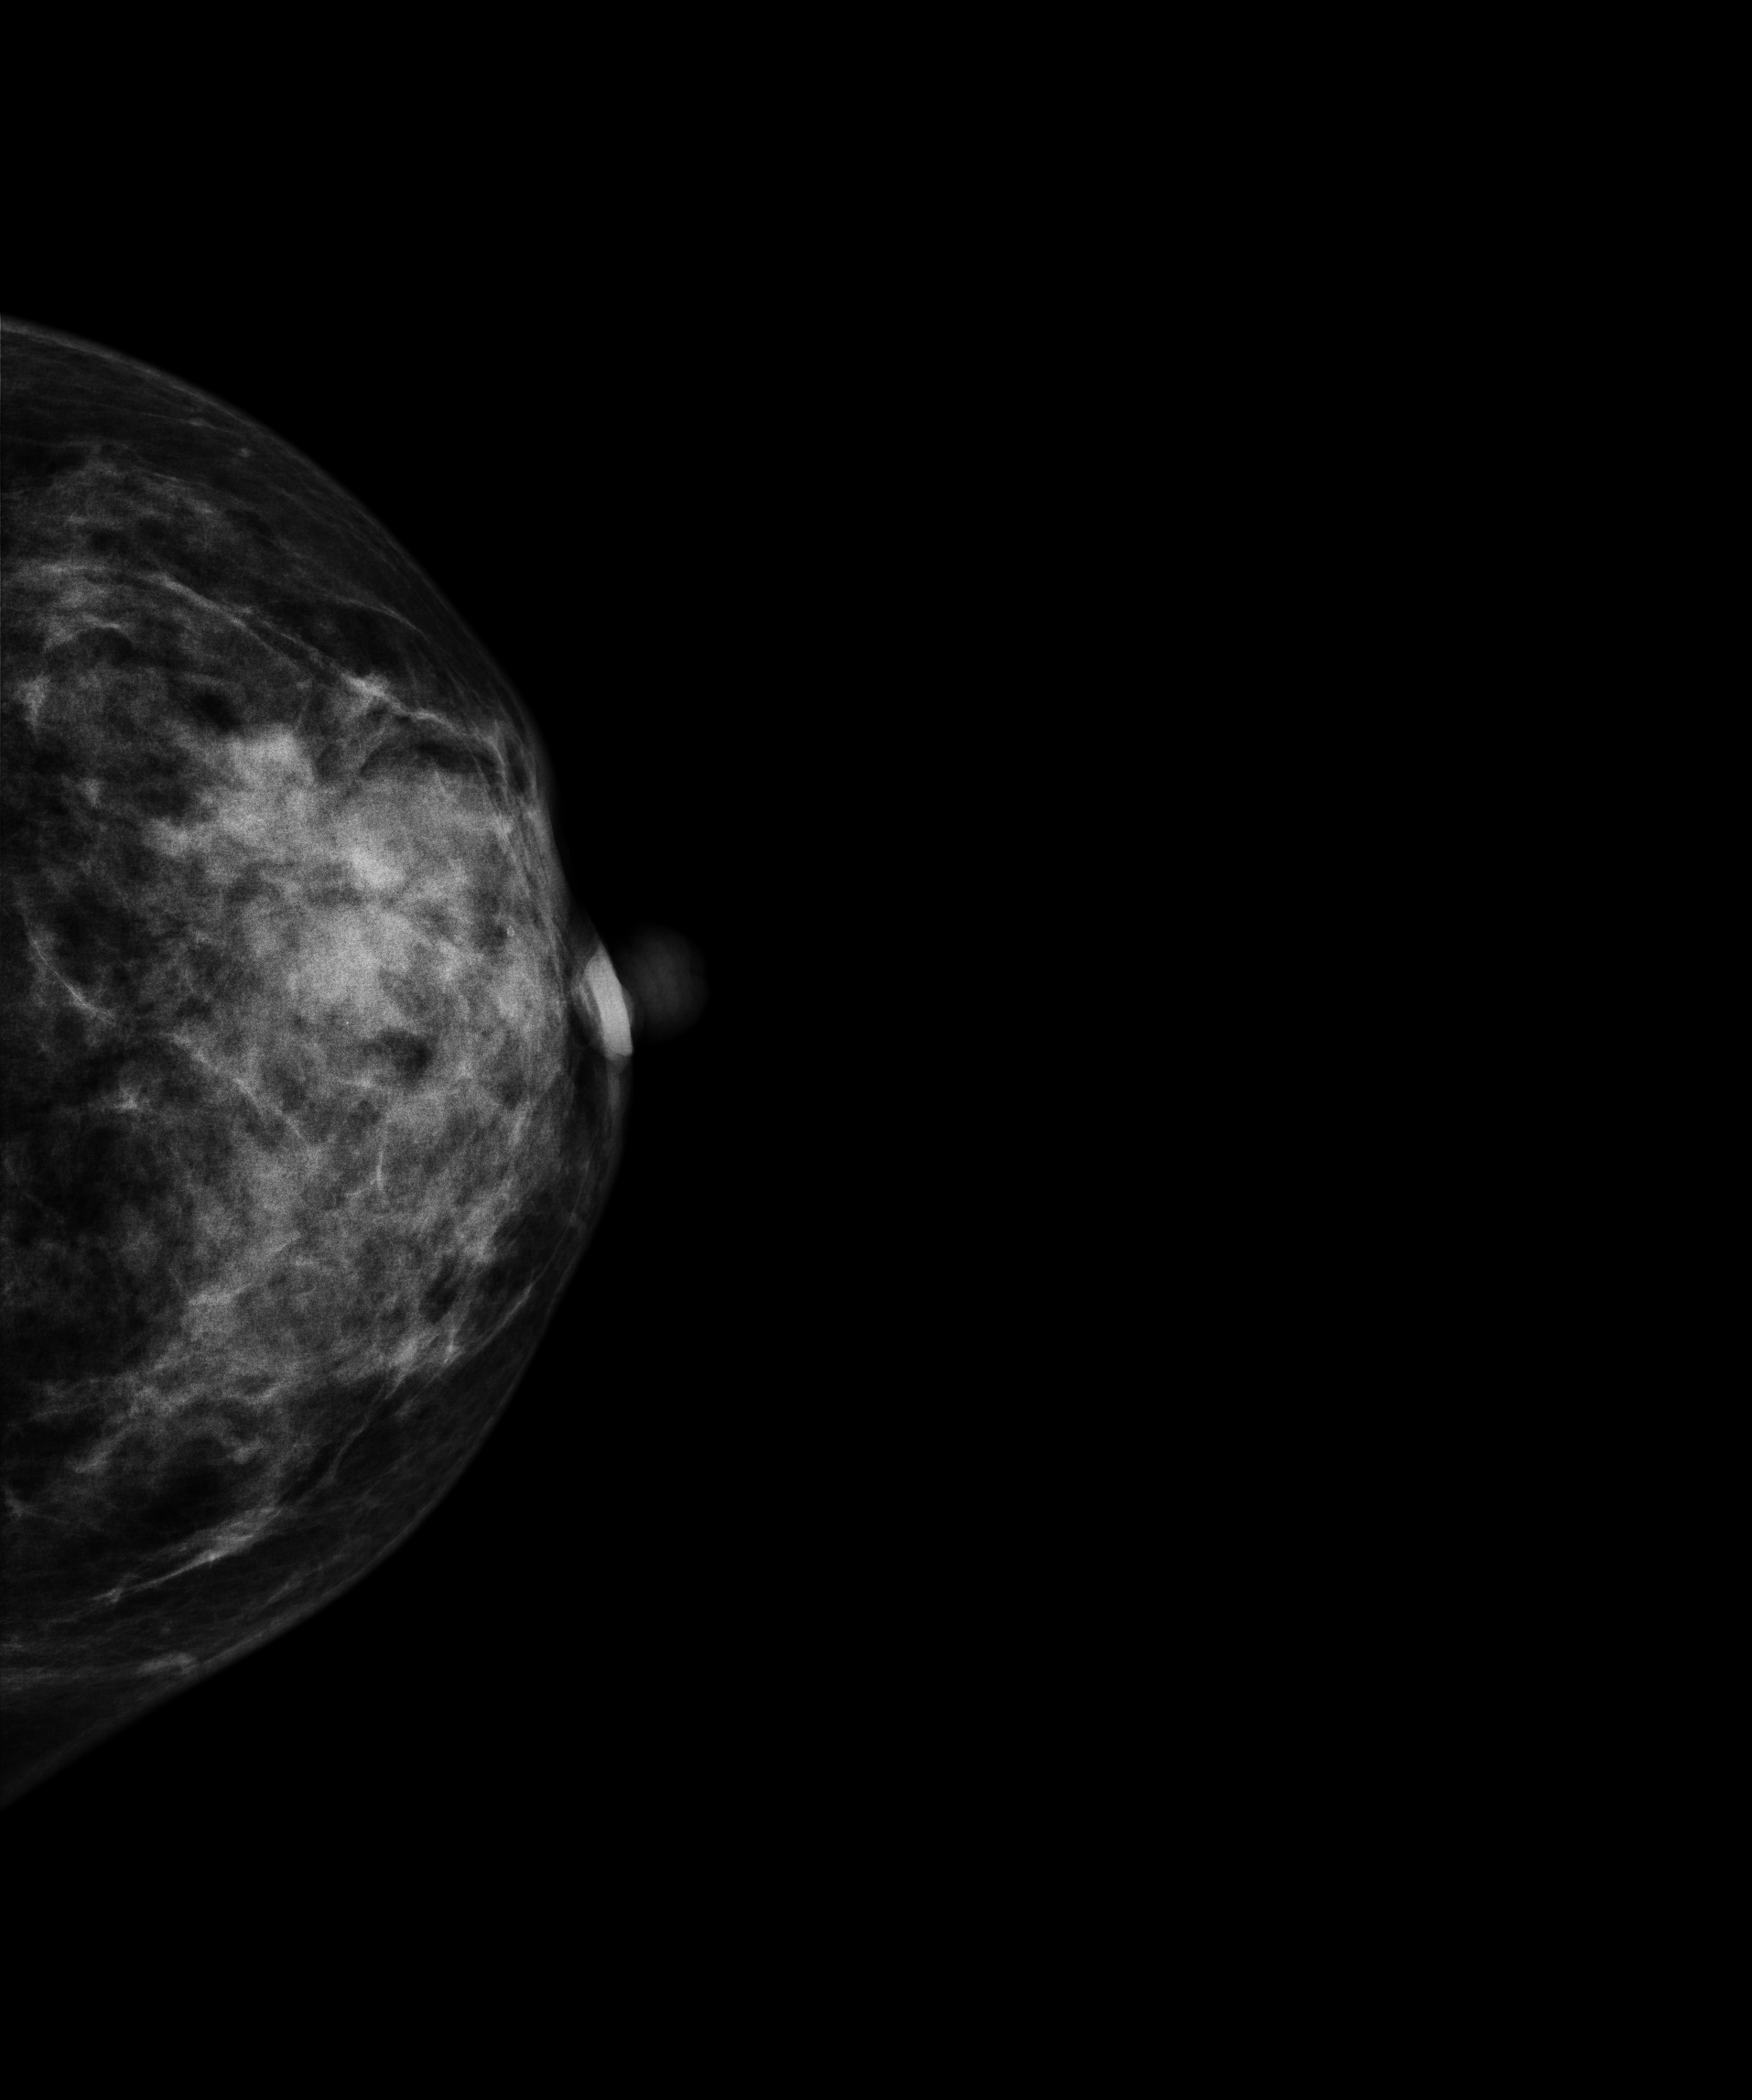
Cranio-caudal mammogram of the left breast. 45 y/o patient.
This breast has a mass, pathology-confirmed malignant. Molecular subtype: luminal B.